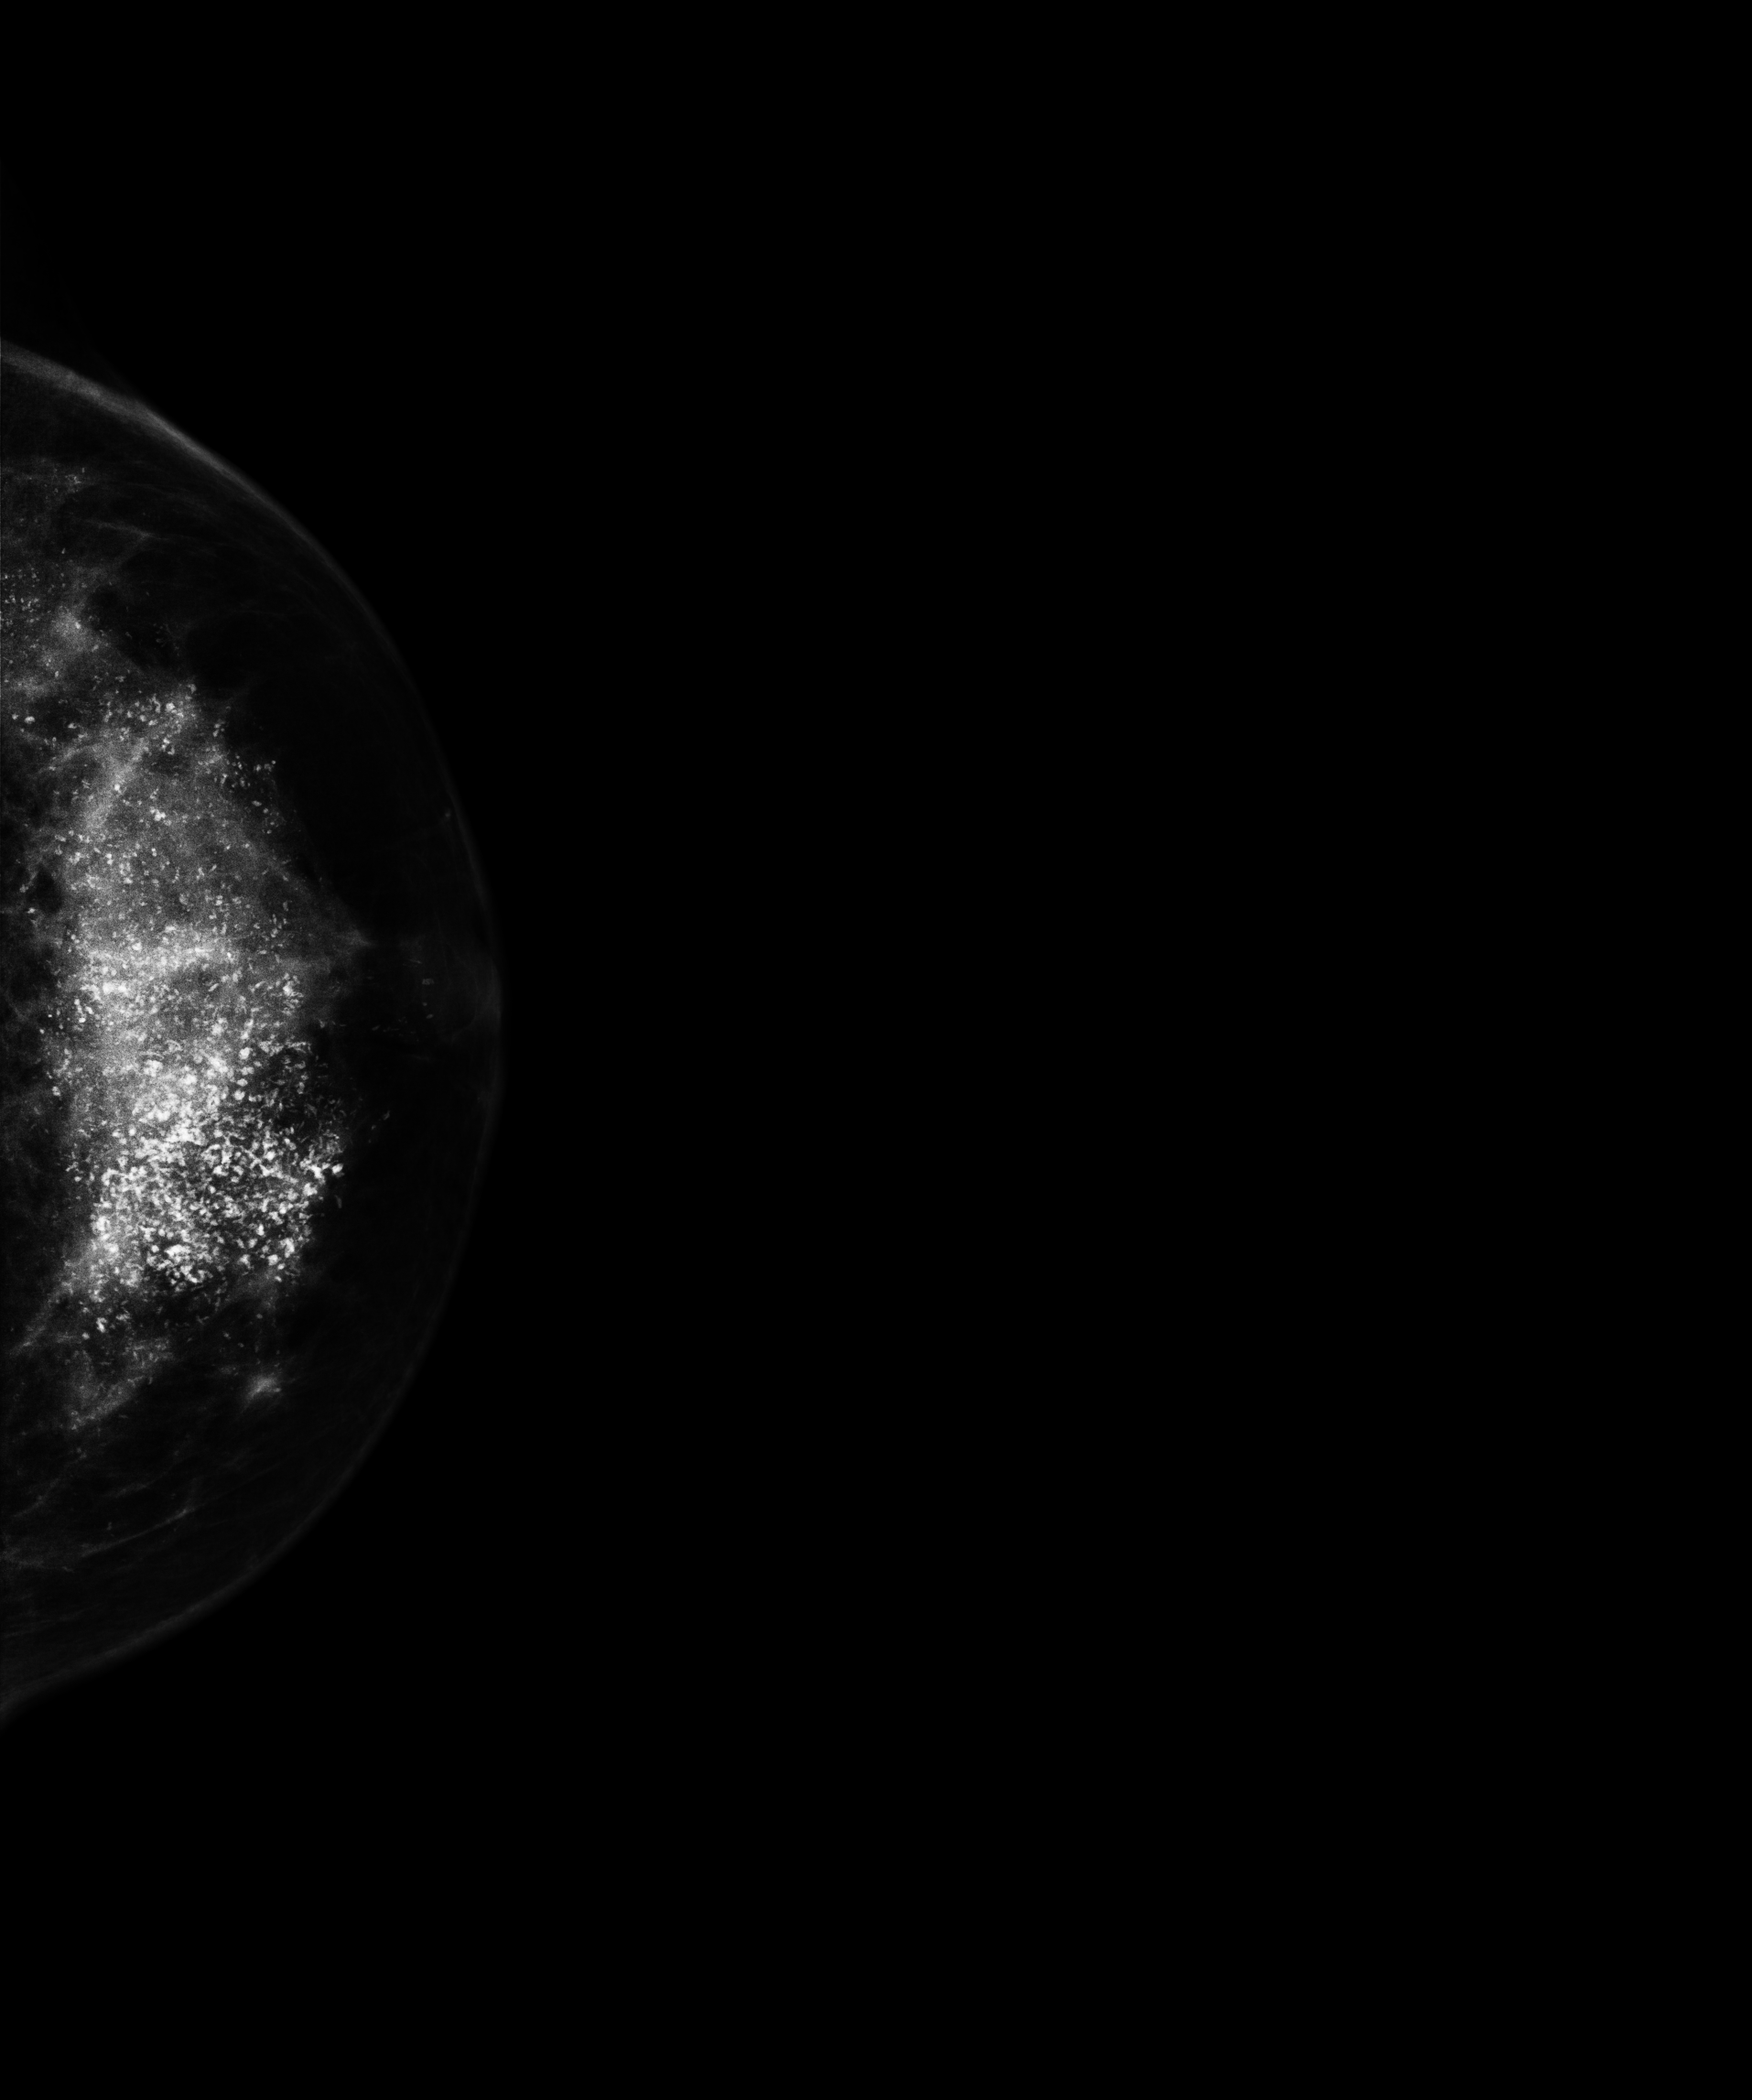
Digital mammography. Left breast, CC projection. 54 y/o patient.
This breast has calcifications, pathology-confirmed malignant.